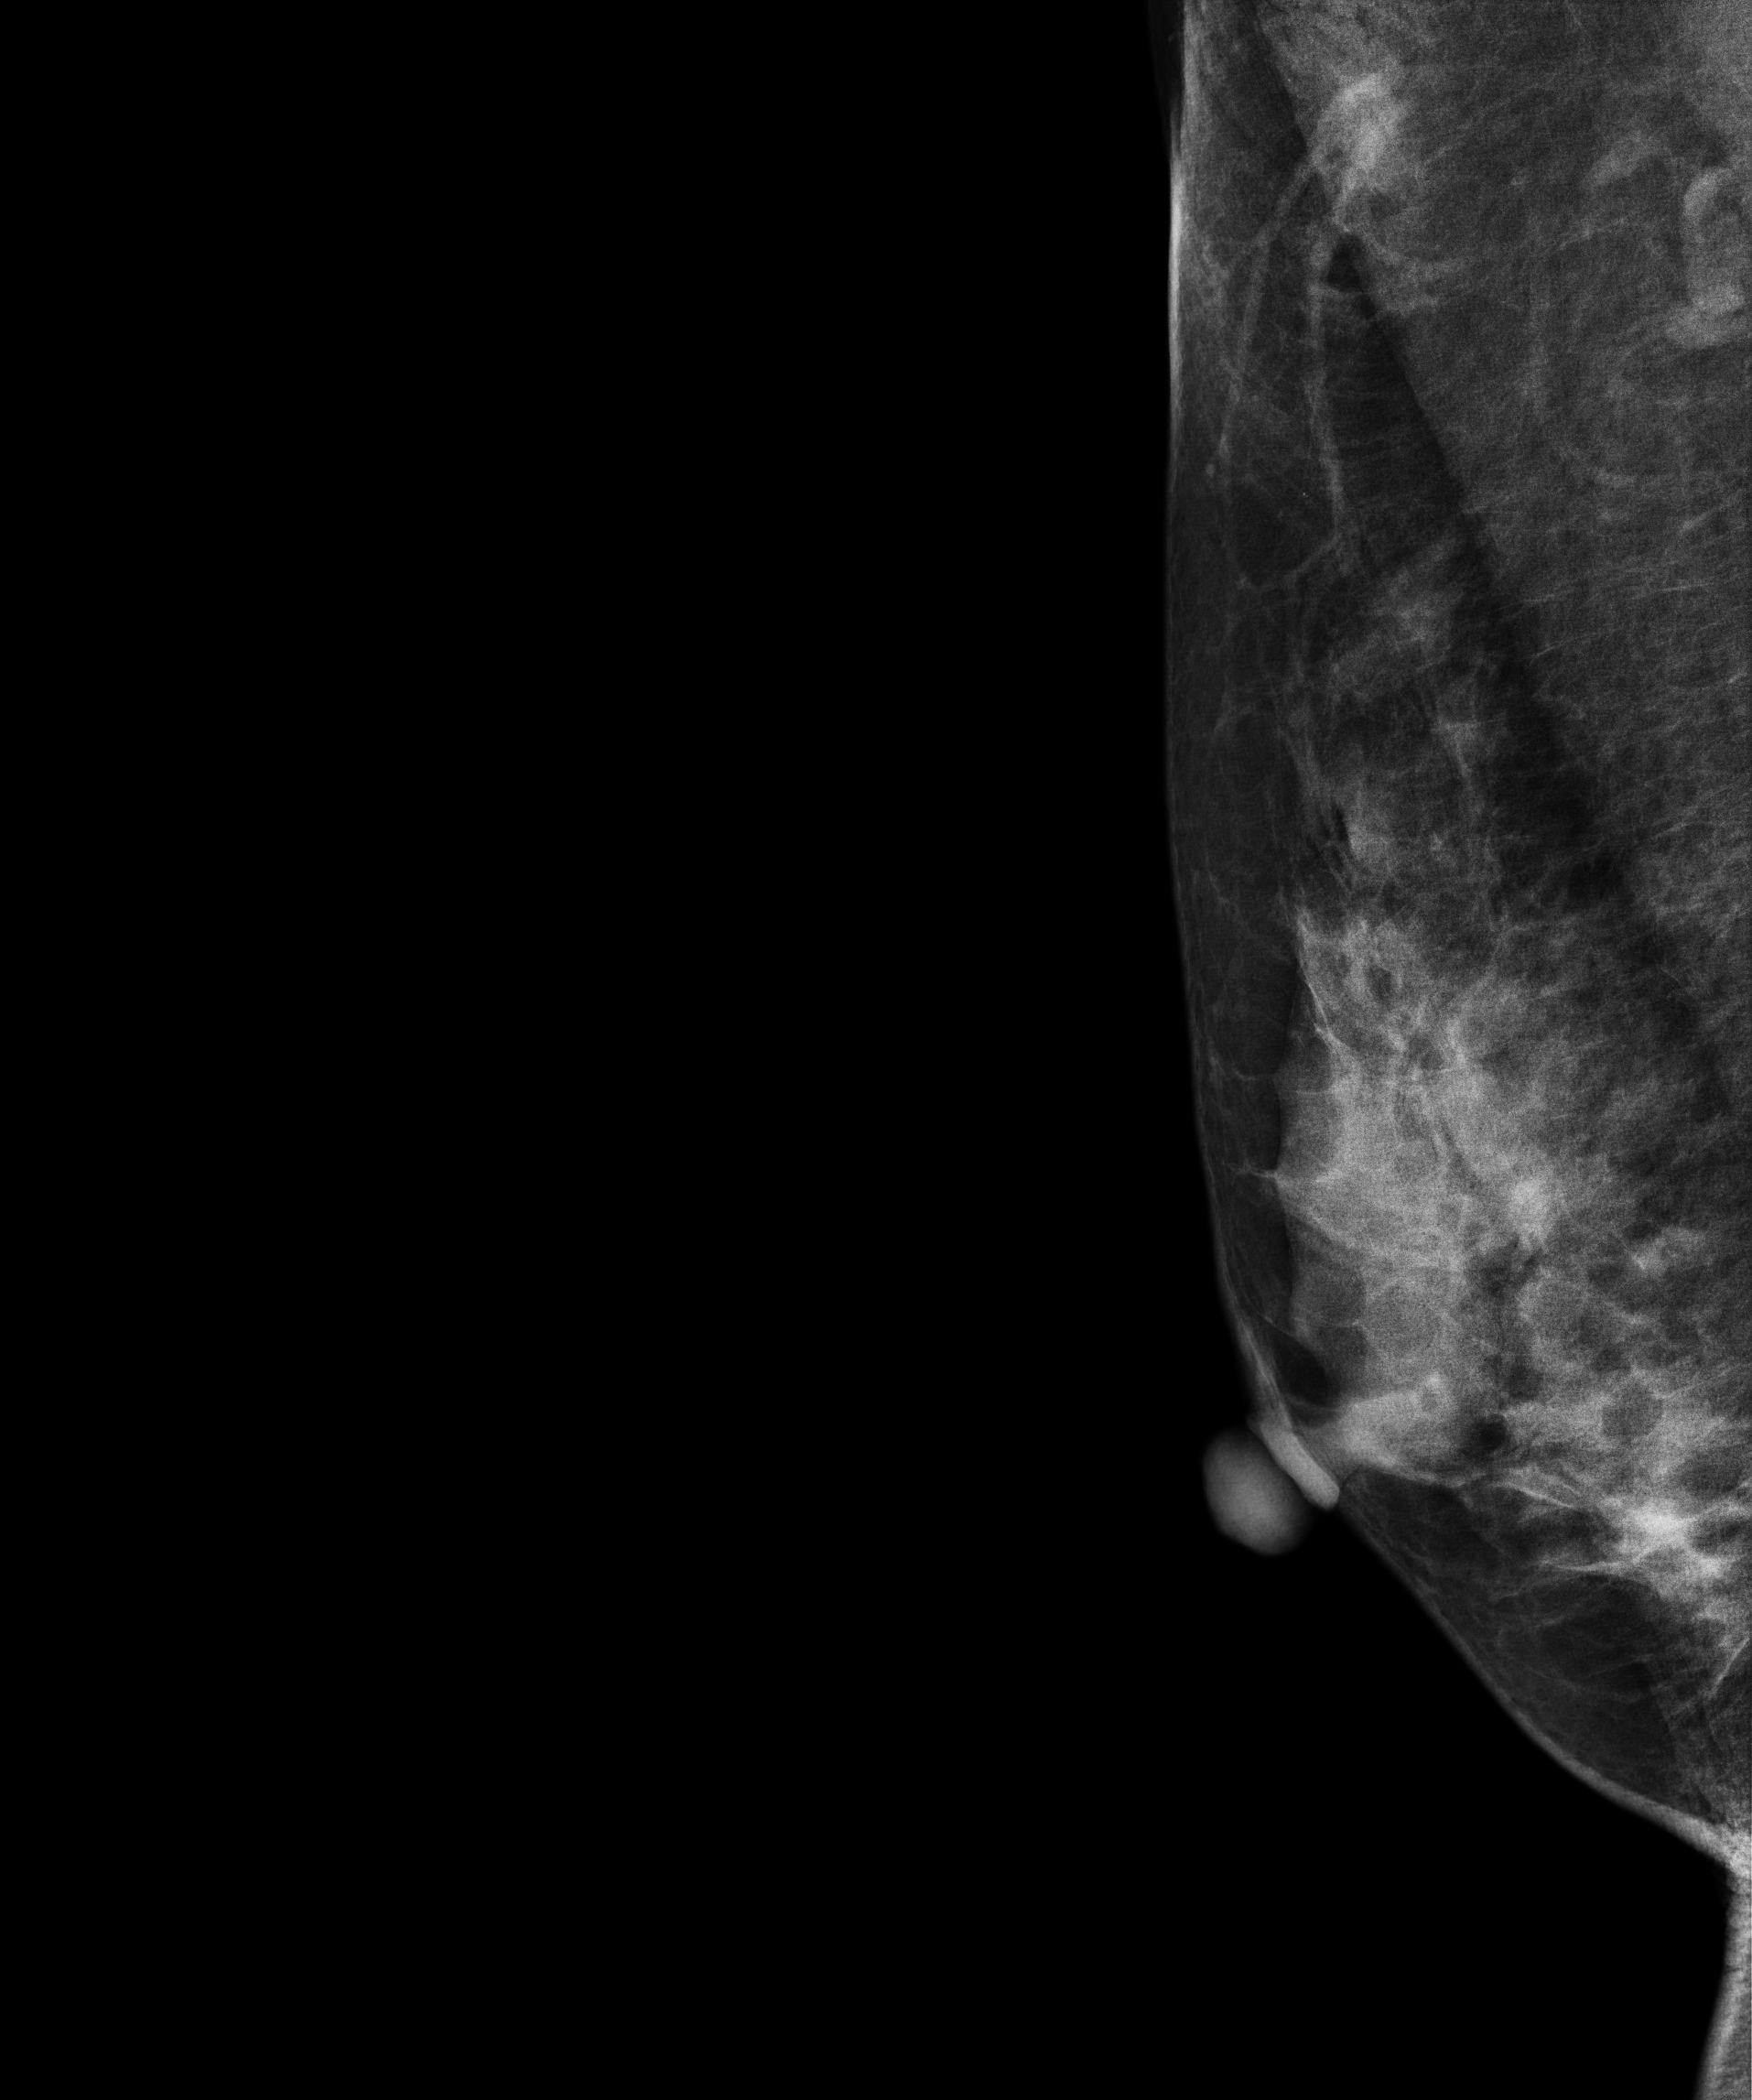
Digital mammography. Right breast, medio-lateral oblique projection. Patient age 42.
Contralateral breast — no documented abnormality on this side.